Right-breast mammogram, cranio-caudal. Patient age 50.
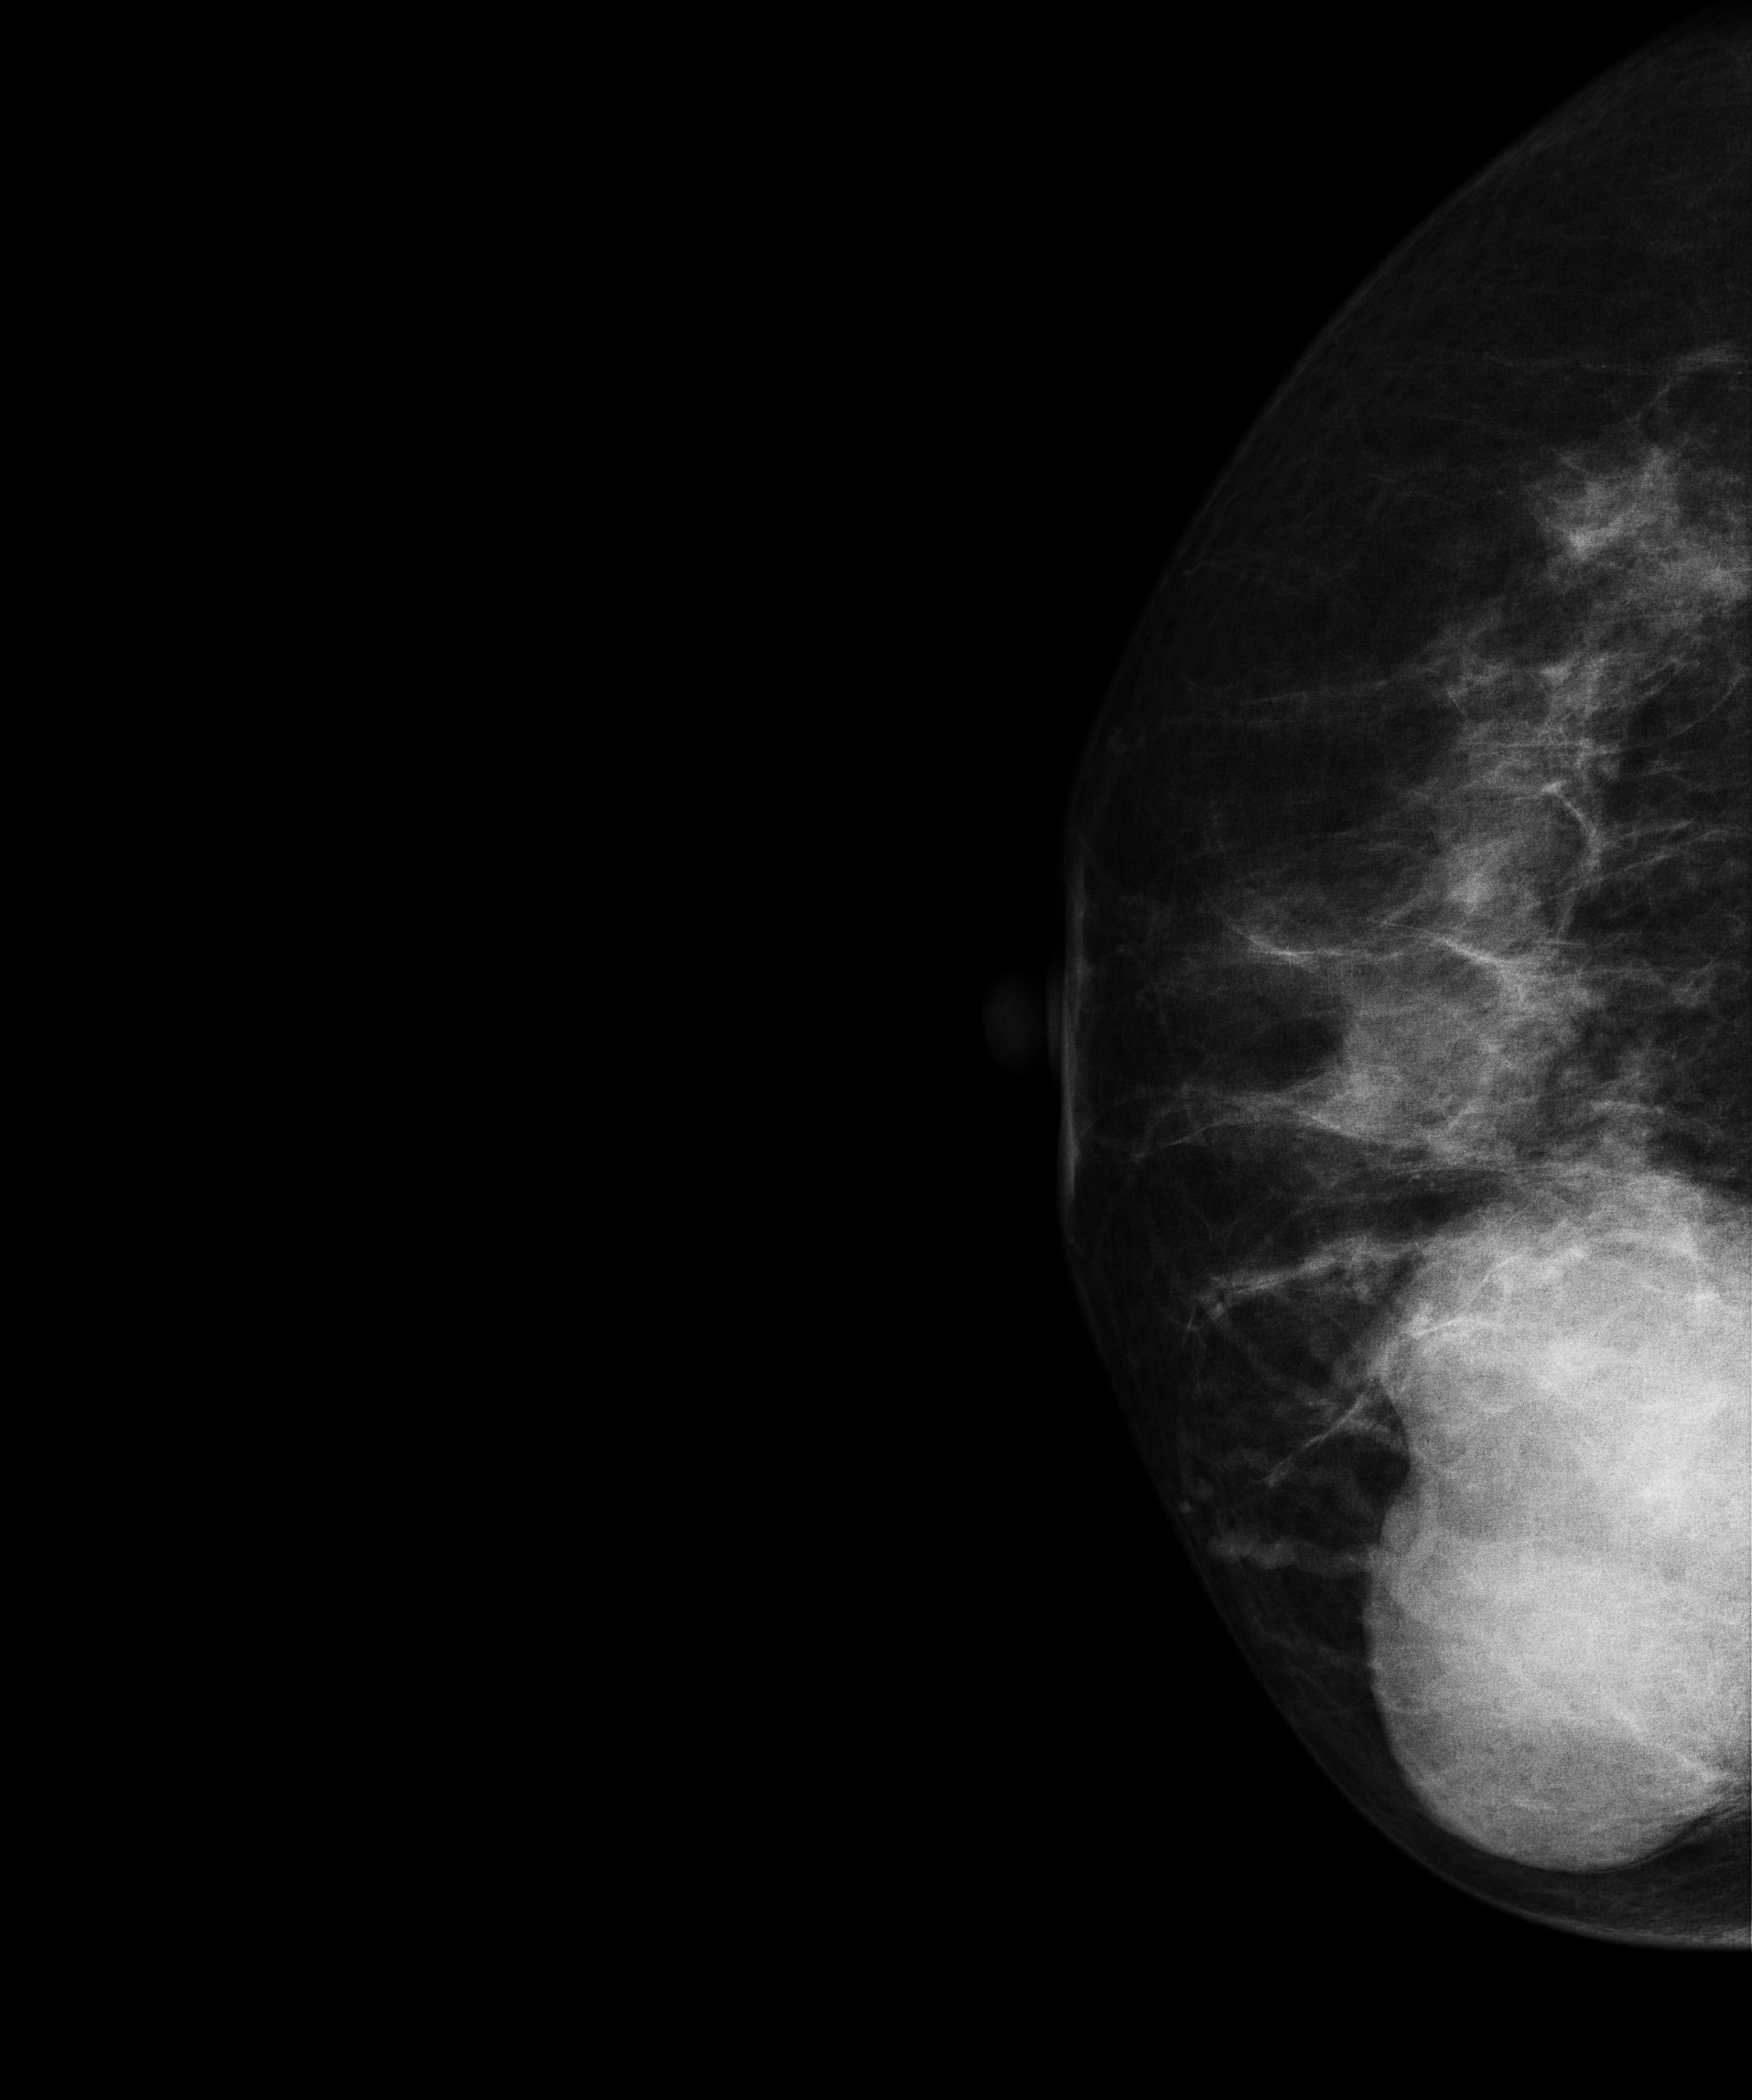
This breast has a mass, pathology-confirmed benign.